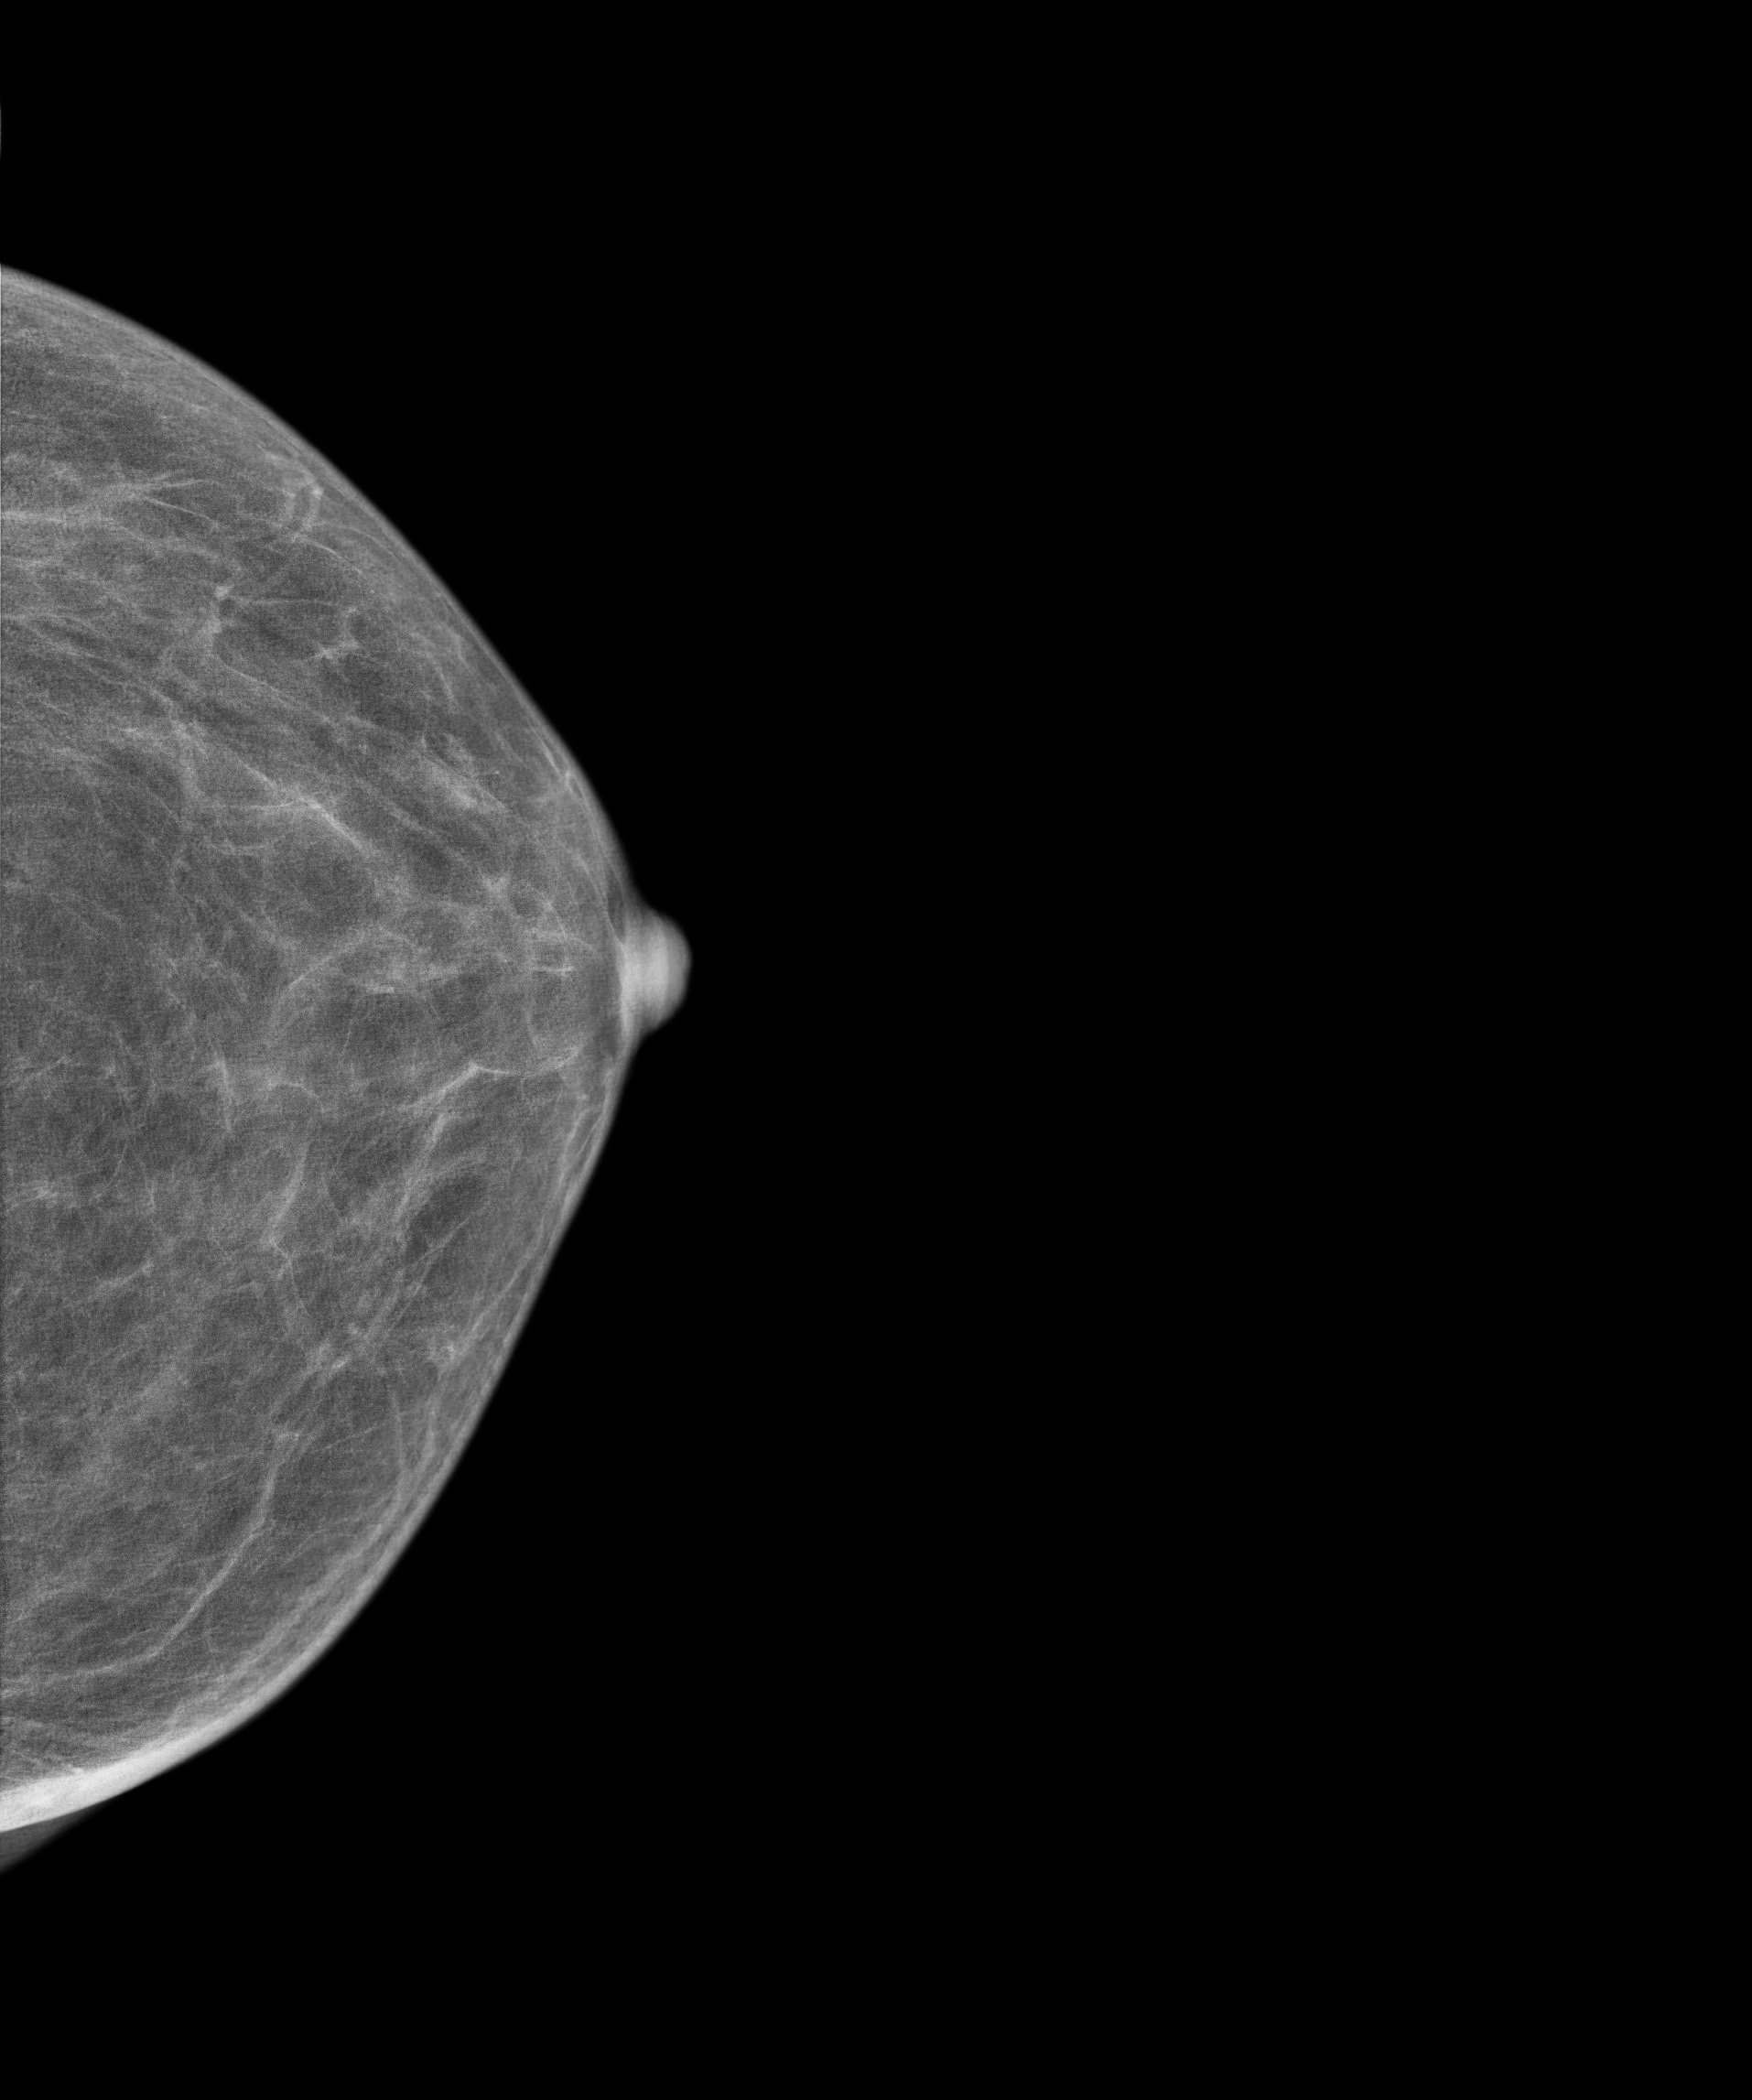
Mammogram — left cranio-caudal. 59-year-old patient.
Contralateral breast — no documented abnormality on this side.